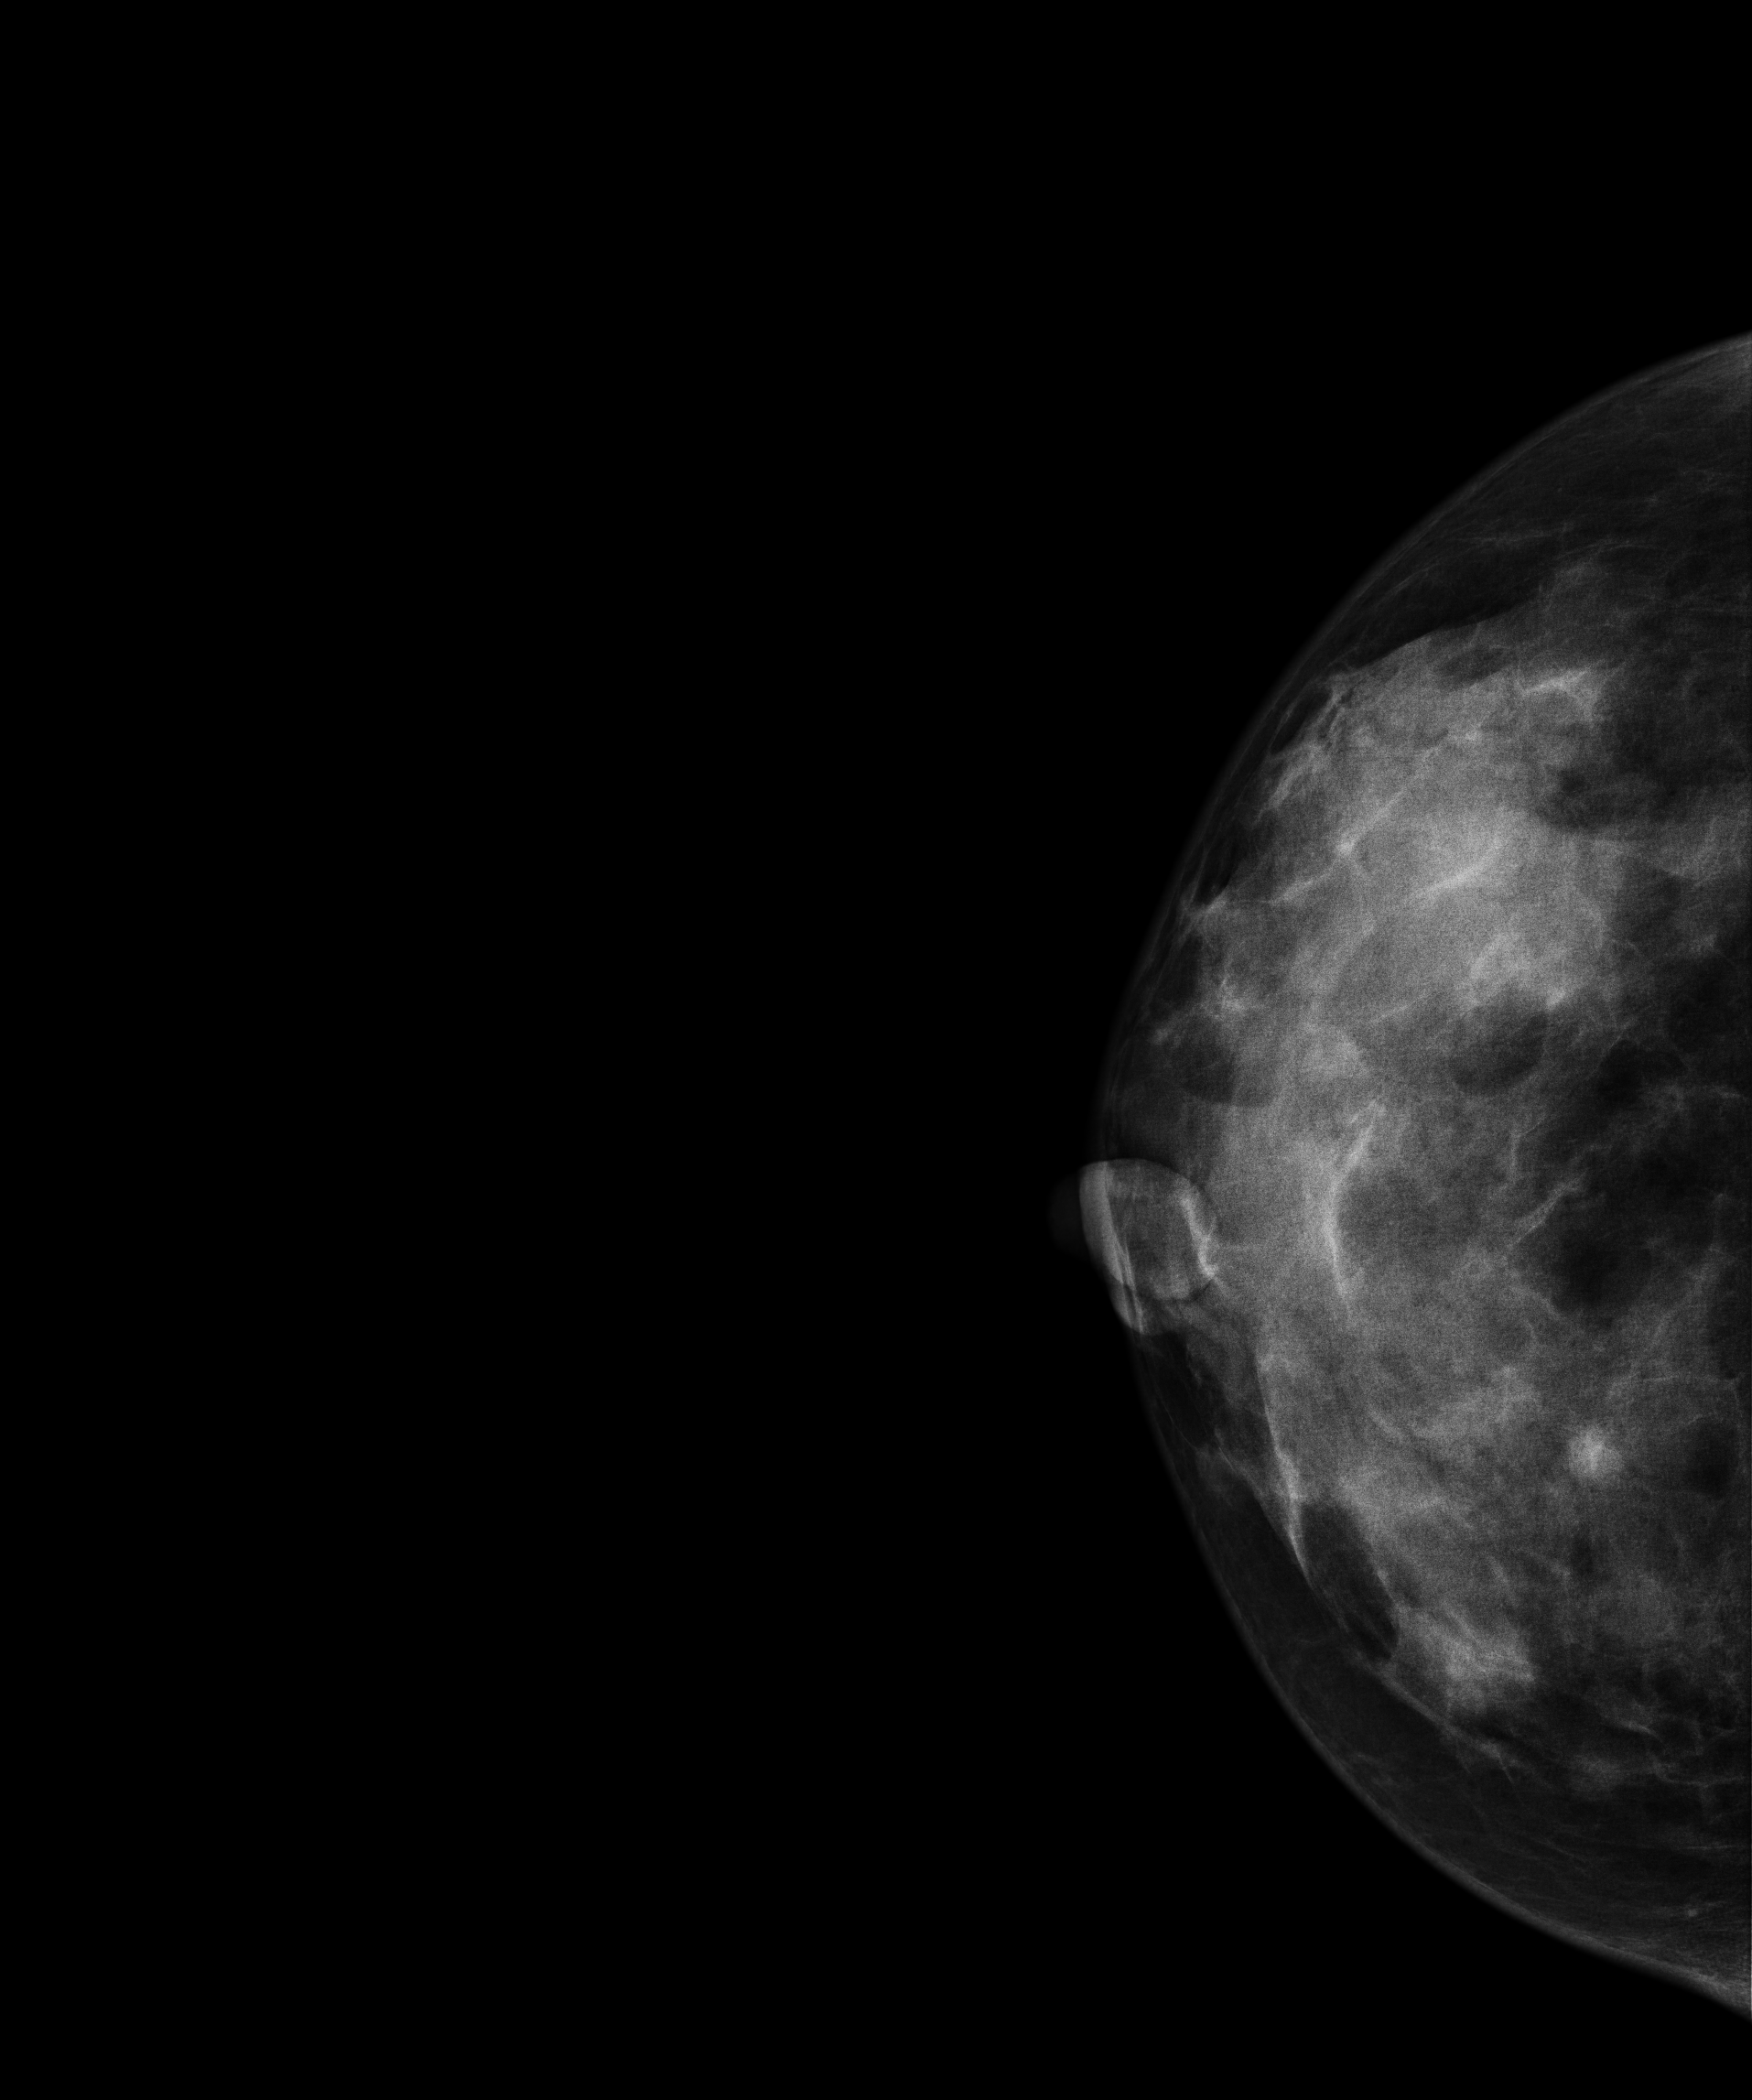
Mammogram, right breast, CC view. 42 y/o patient.
This breast has a mass, biopsy-proven malignant. Molecular subtype: triple-negative.